Mammogram, right breast, MLO view. 54 y/o patient.
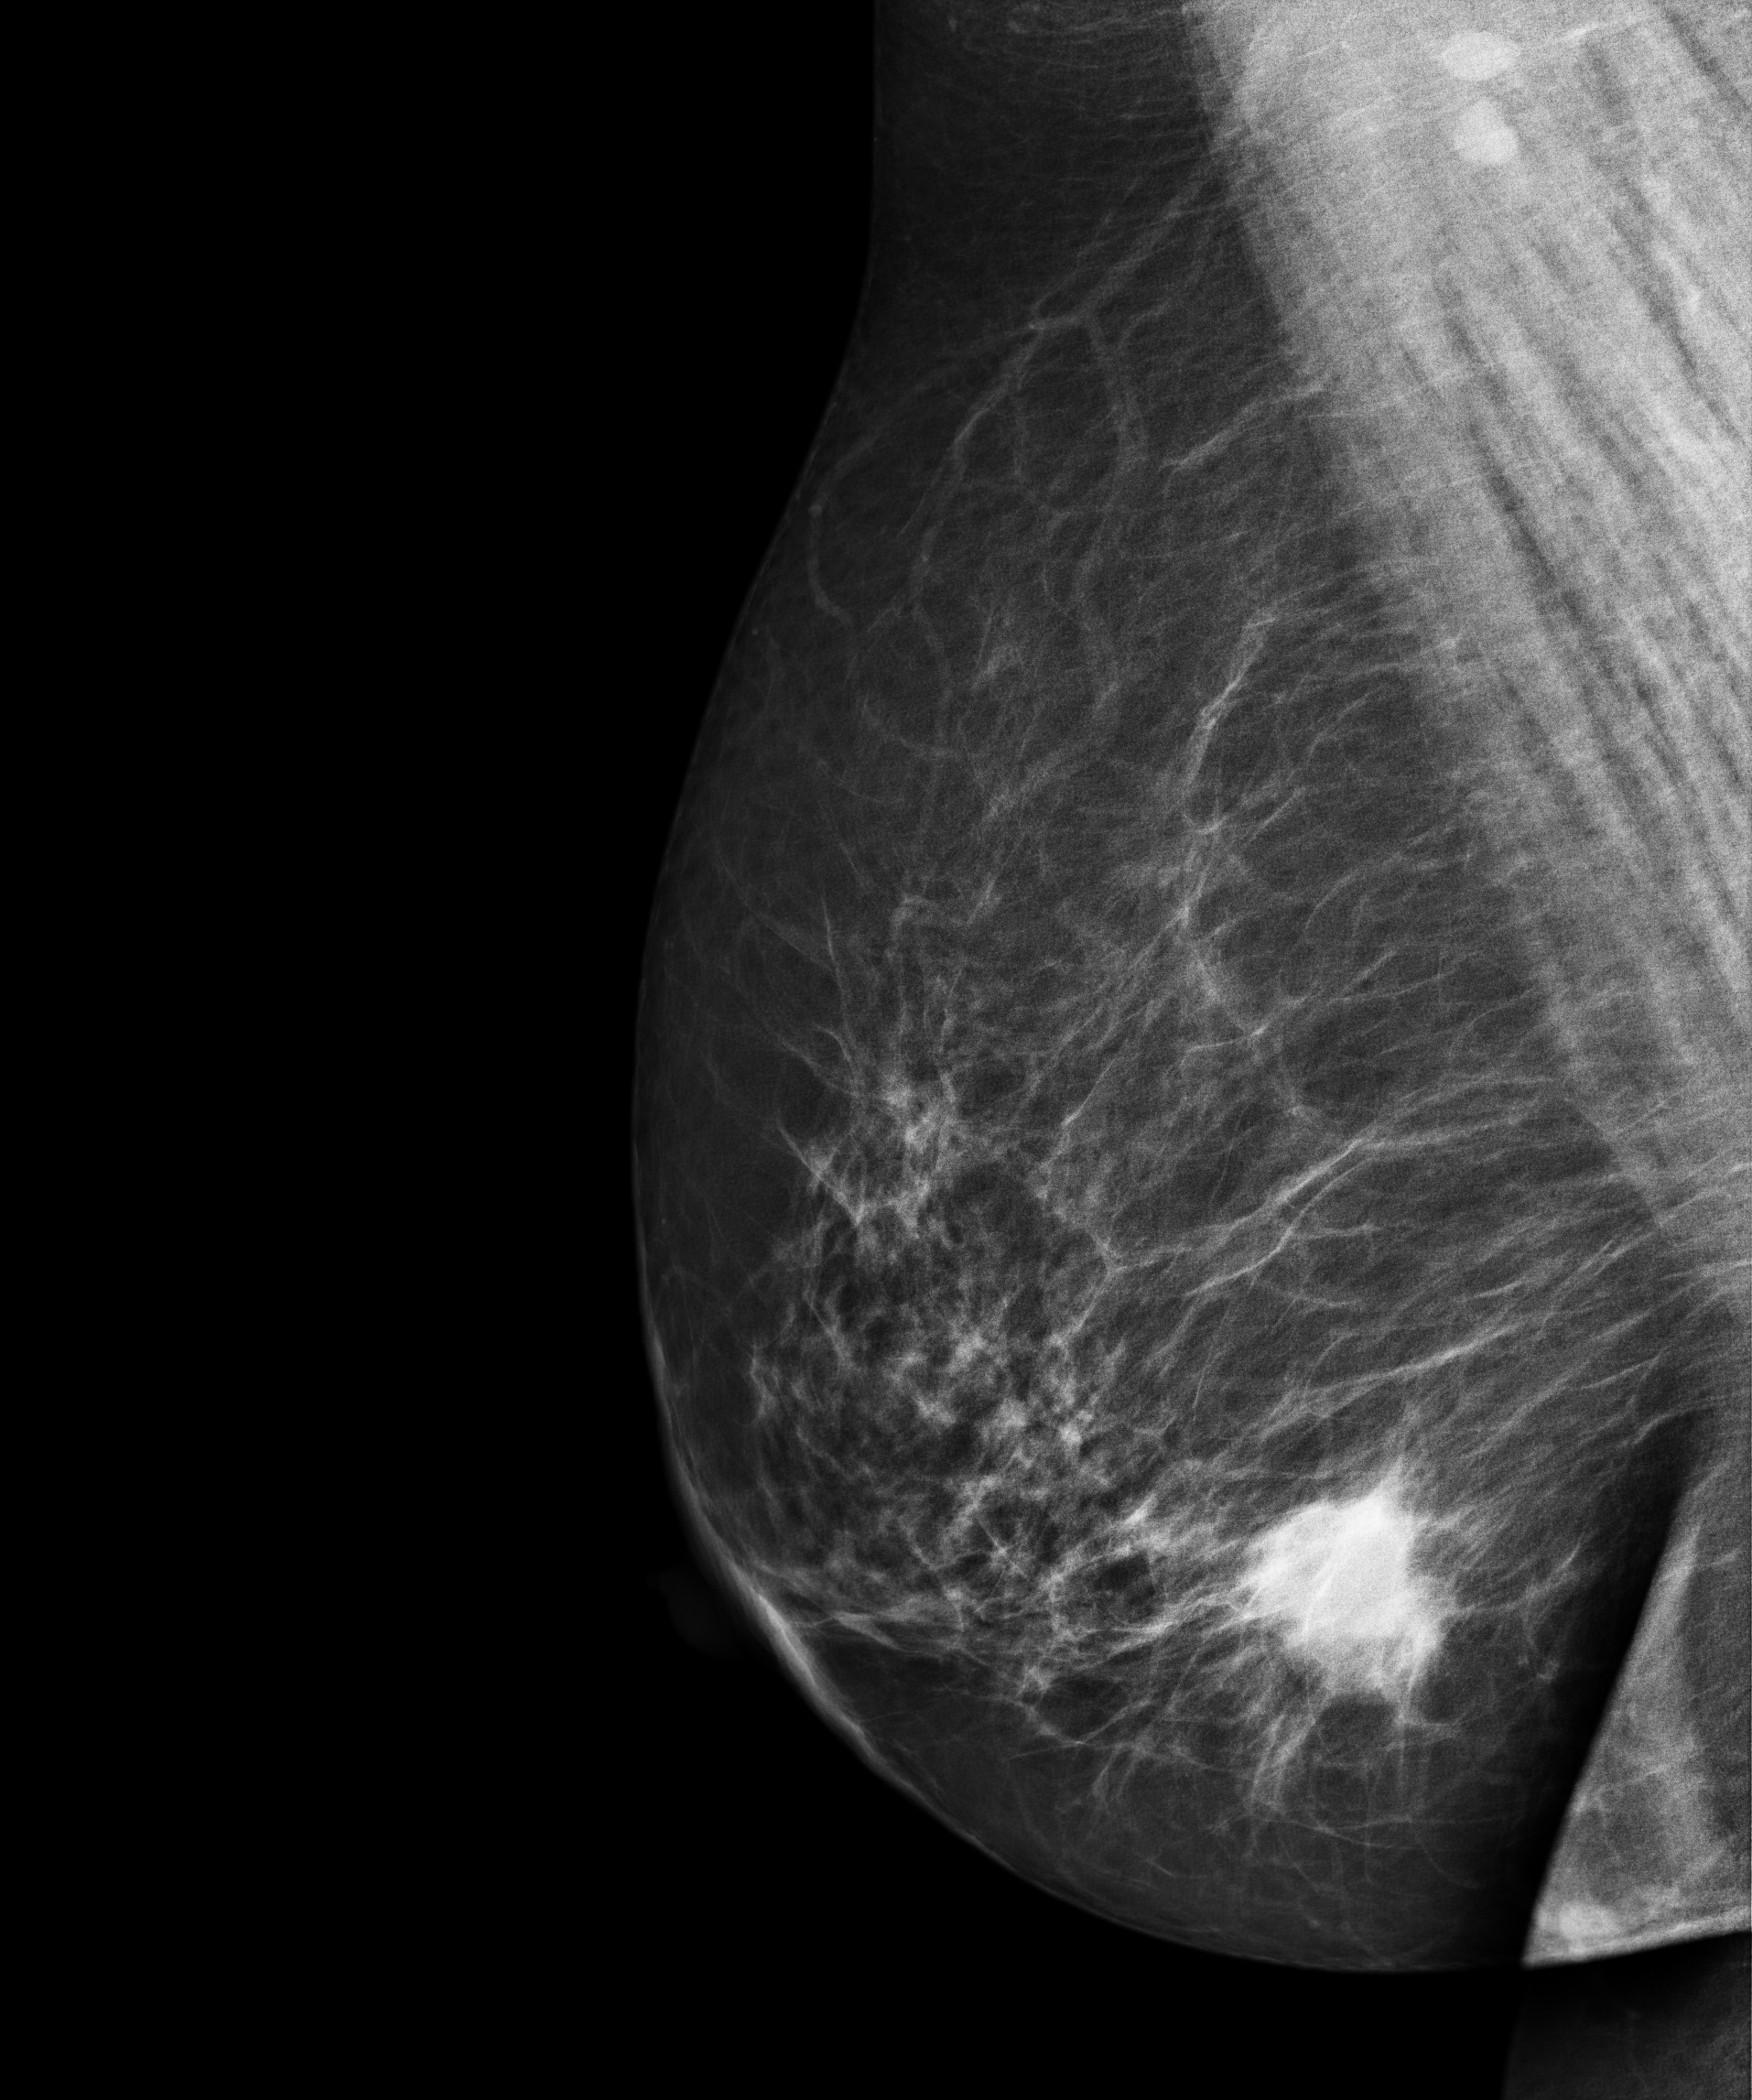
This breast has a mass, biopsy-confirmed malignant. Molecular subtype: luminal A.